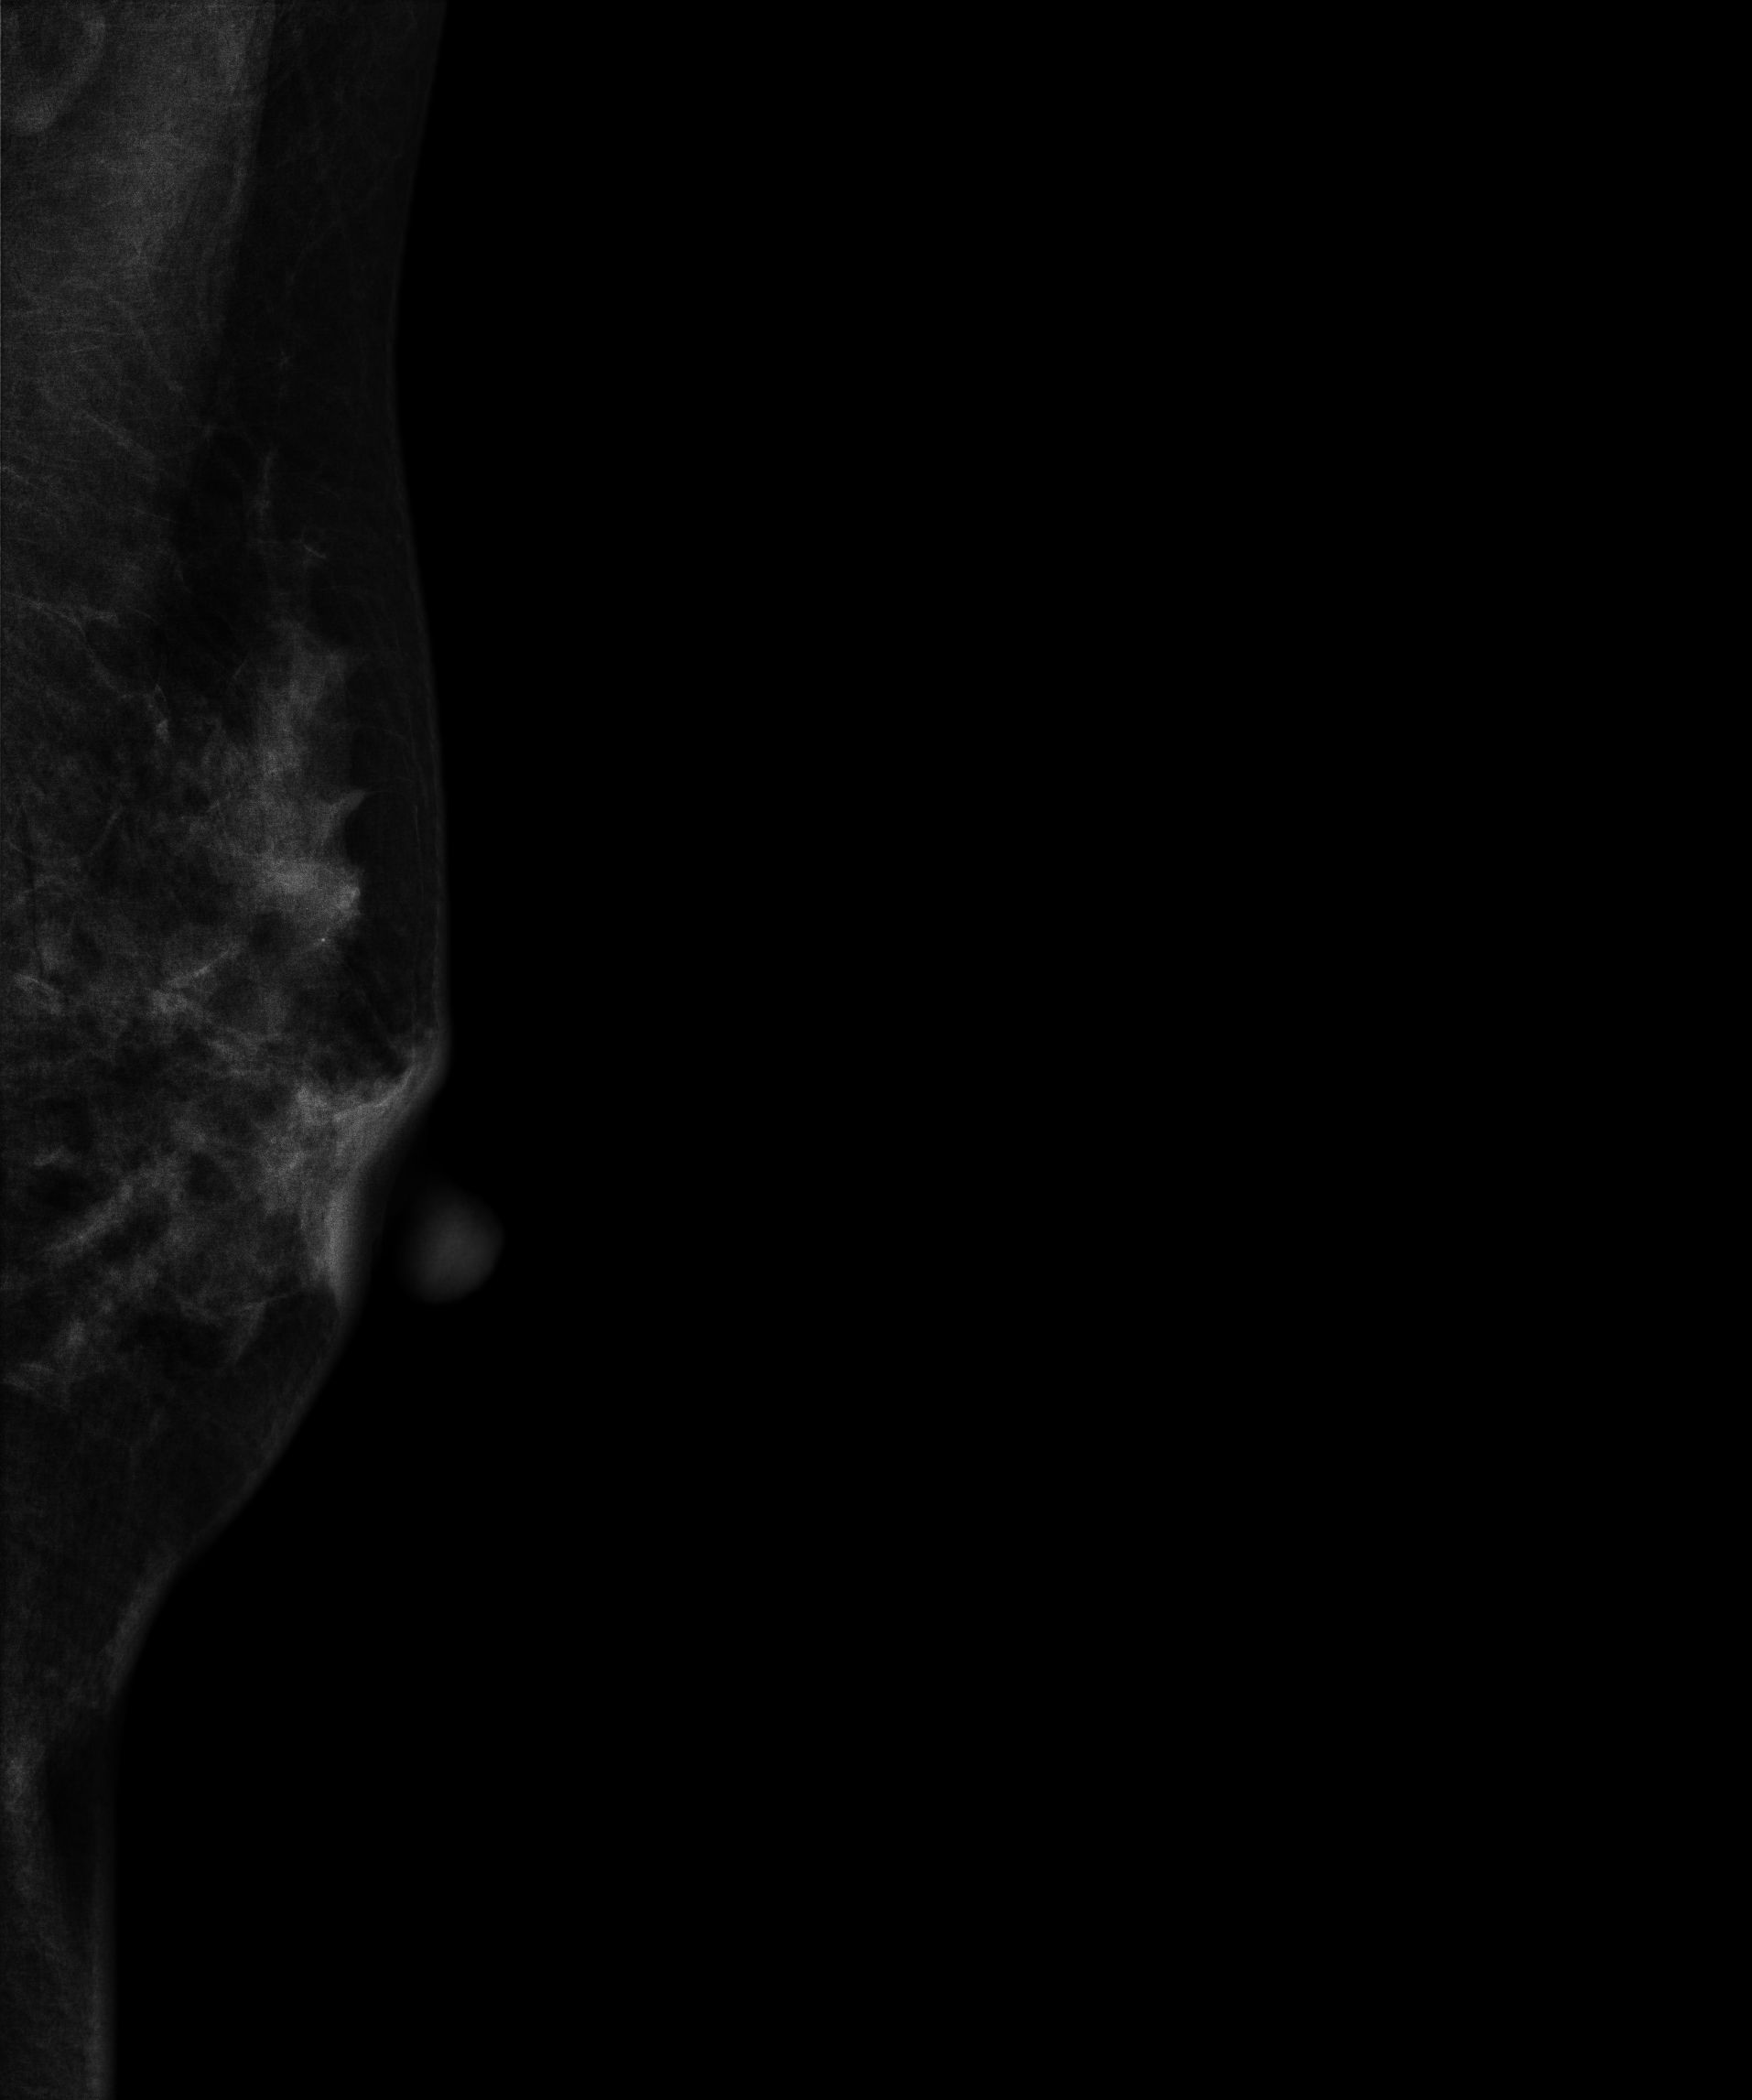
Left-breast mammogram, medio-lateral oblique. 39 y/o patient.
This breast has a mass, biopsy-proven malignant. Molecular subtype: luminal A.